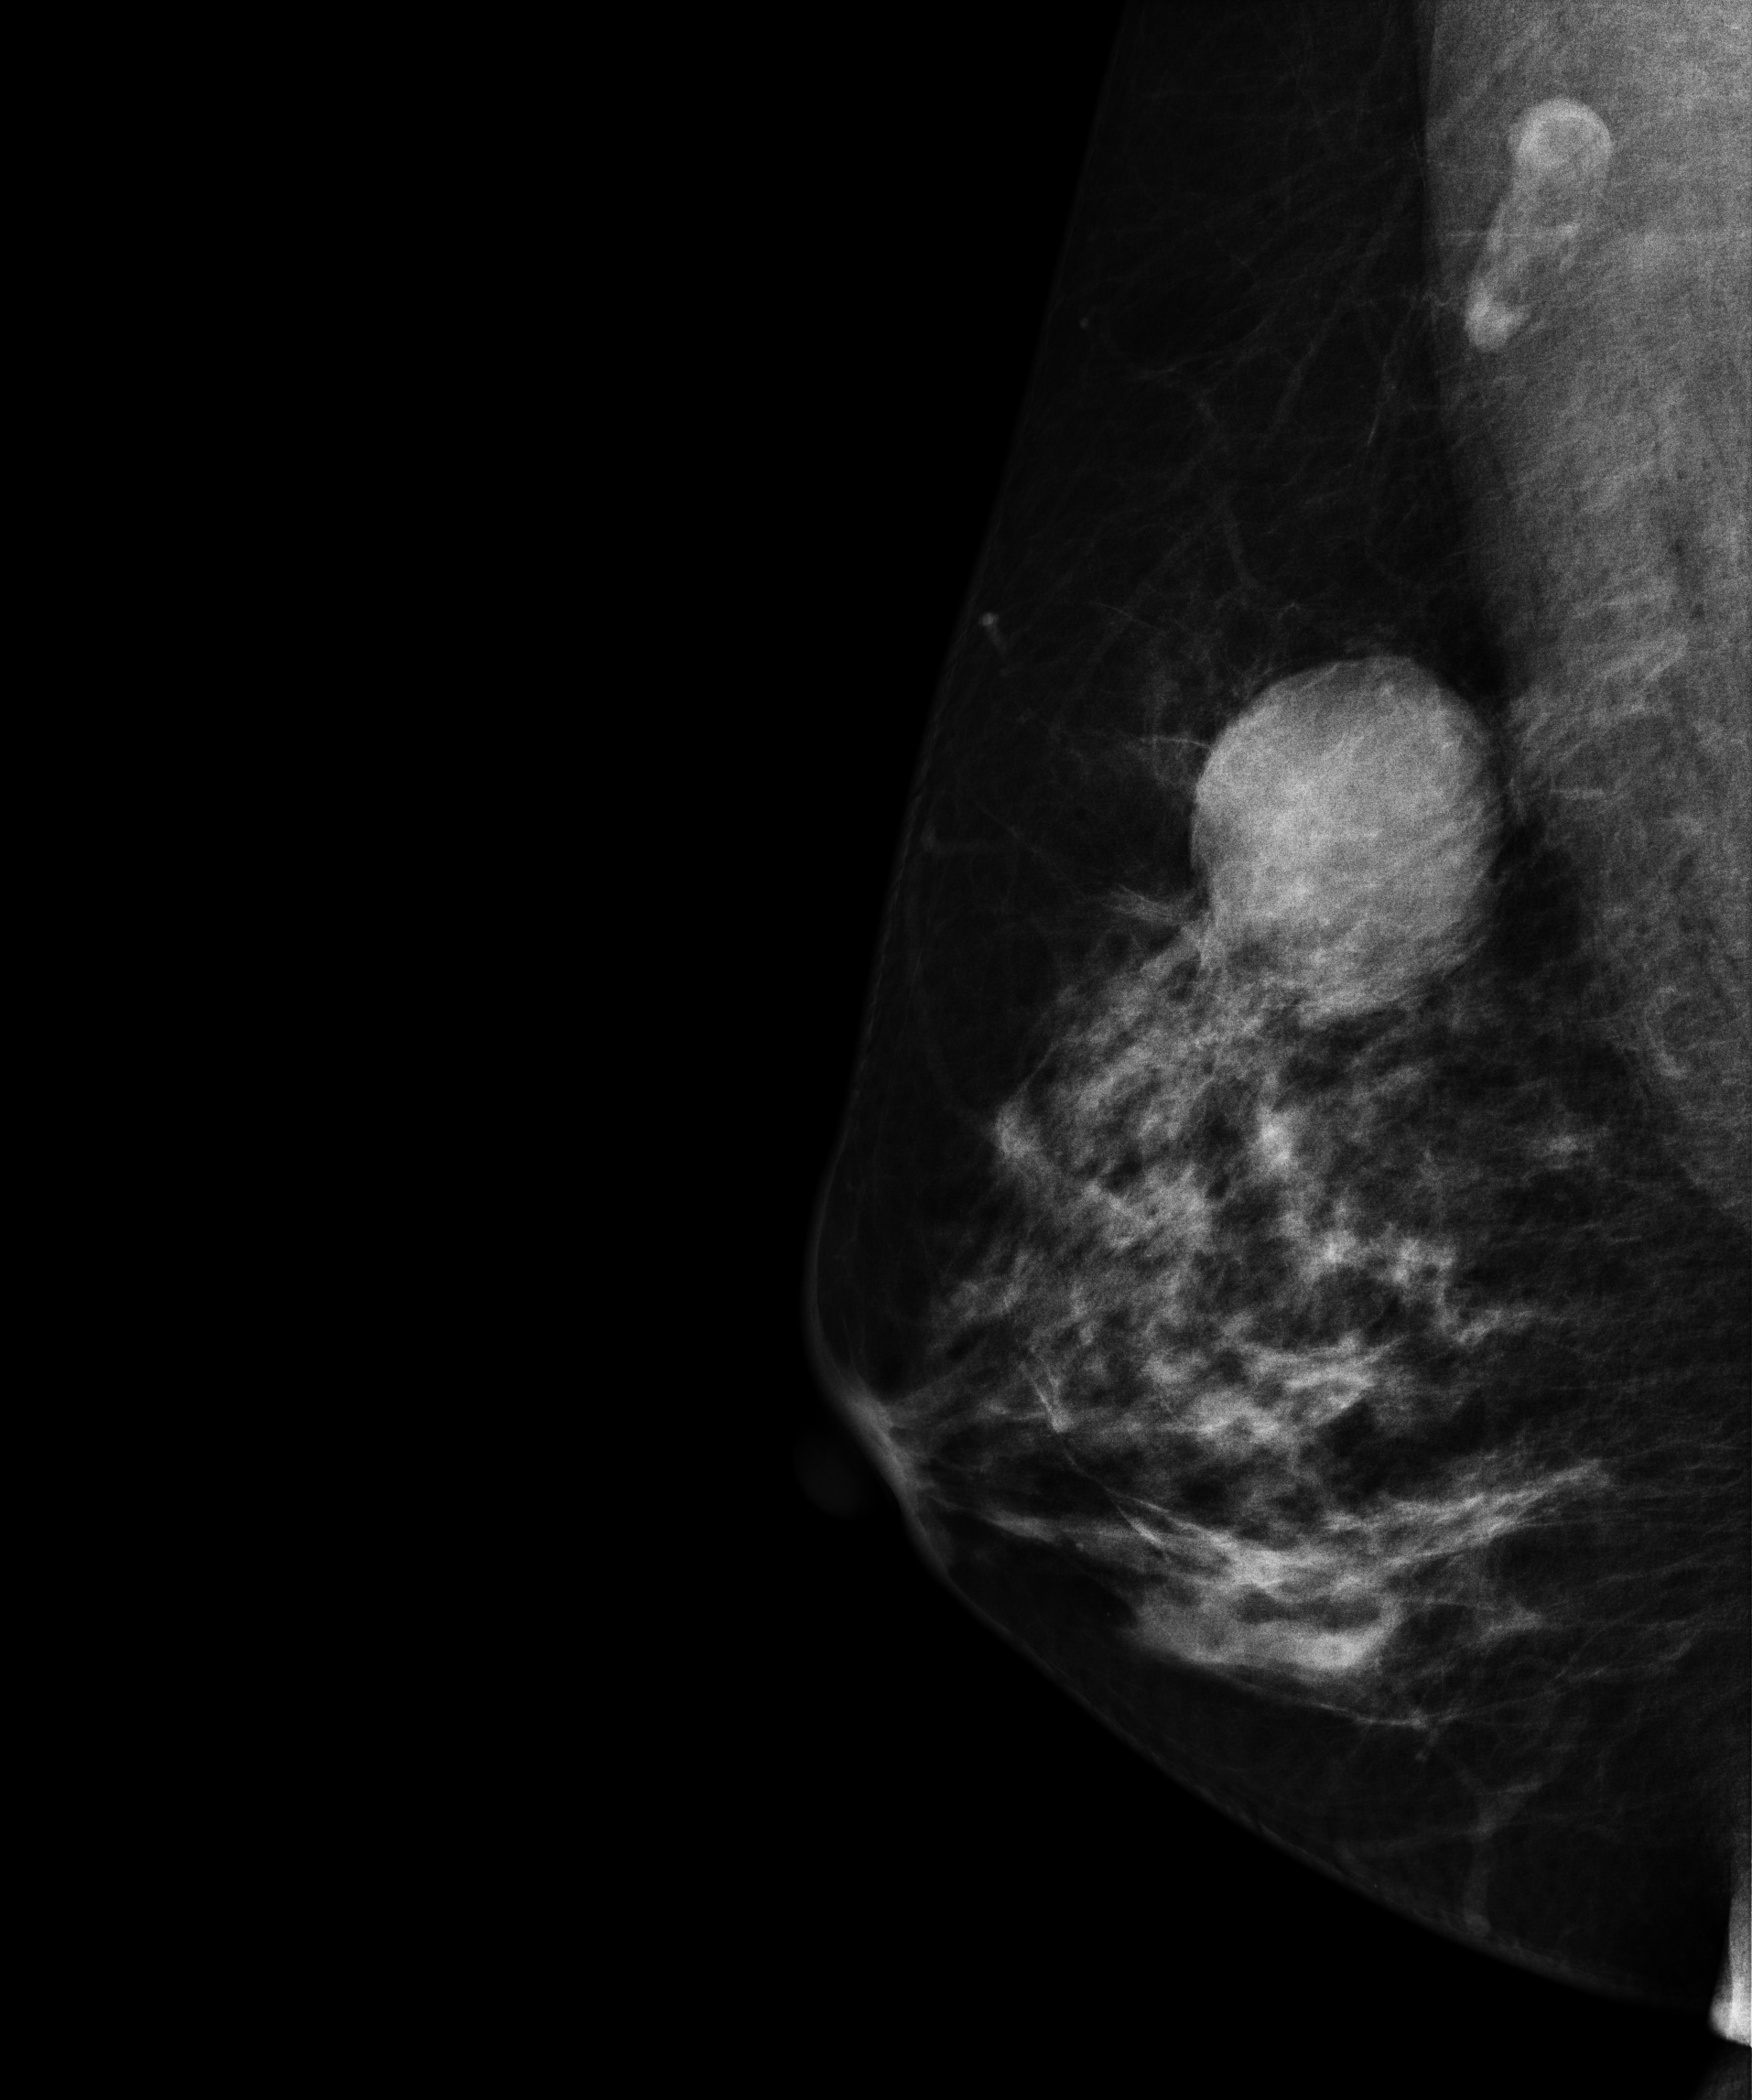
Right-breast mammogram, MLO. 52 y/o patient.
This breast has a mass, biopsy-proven malignant.